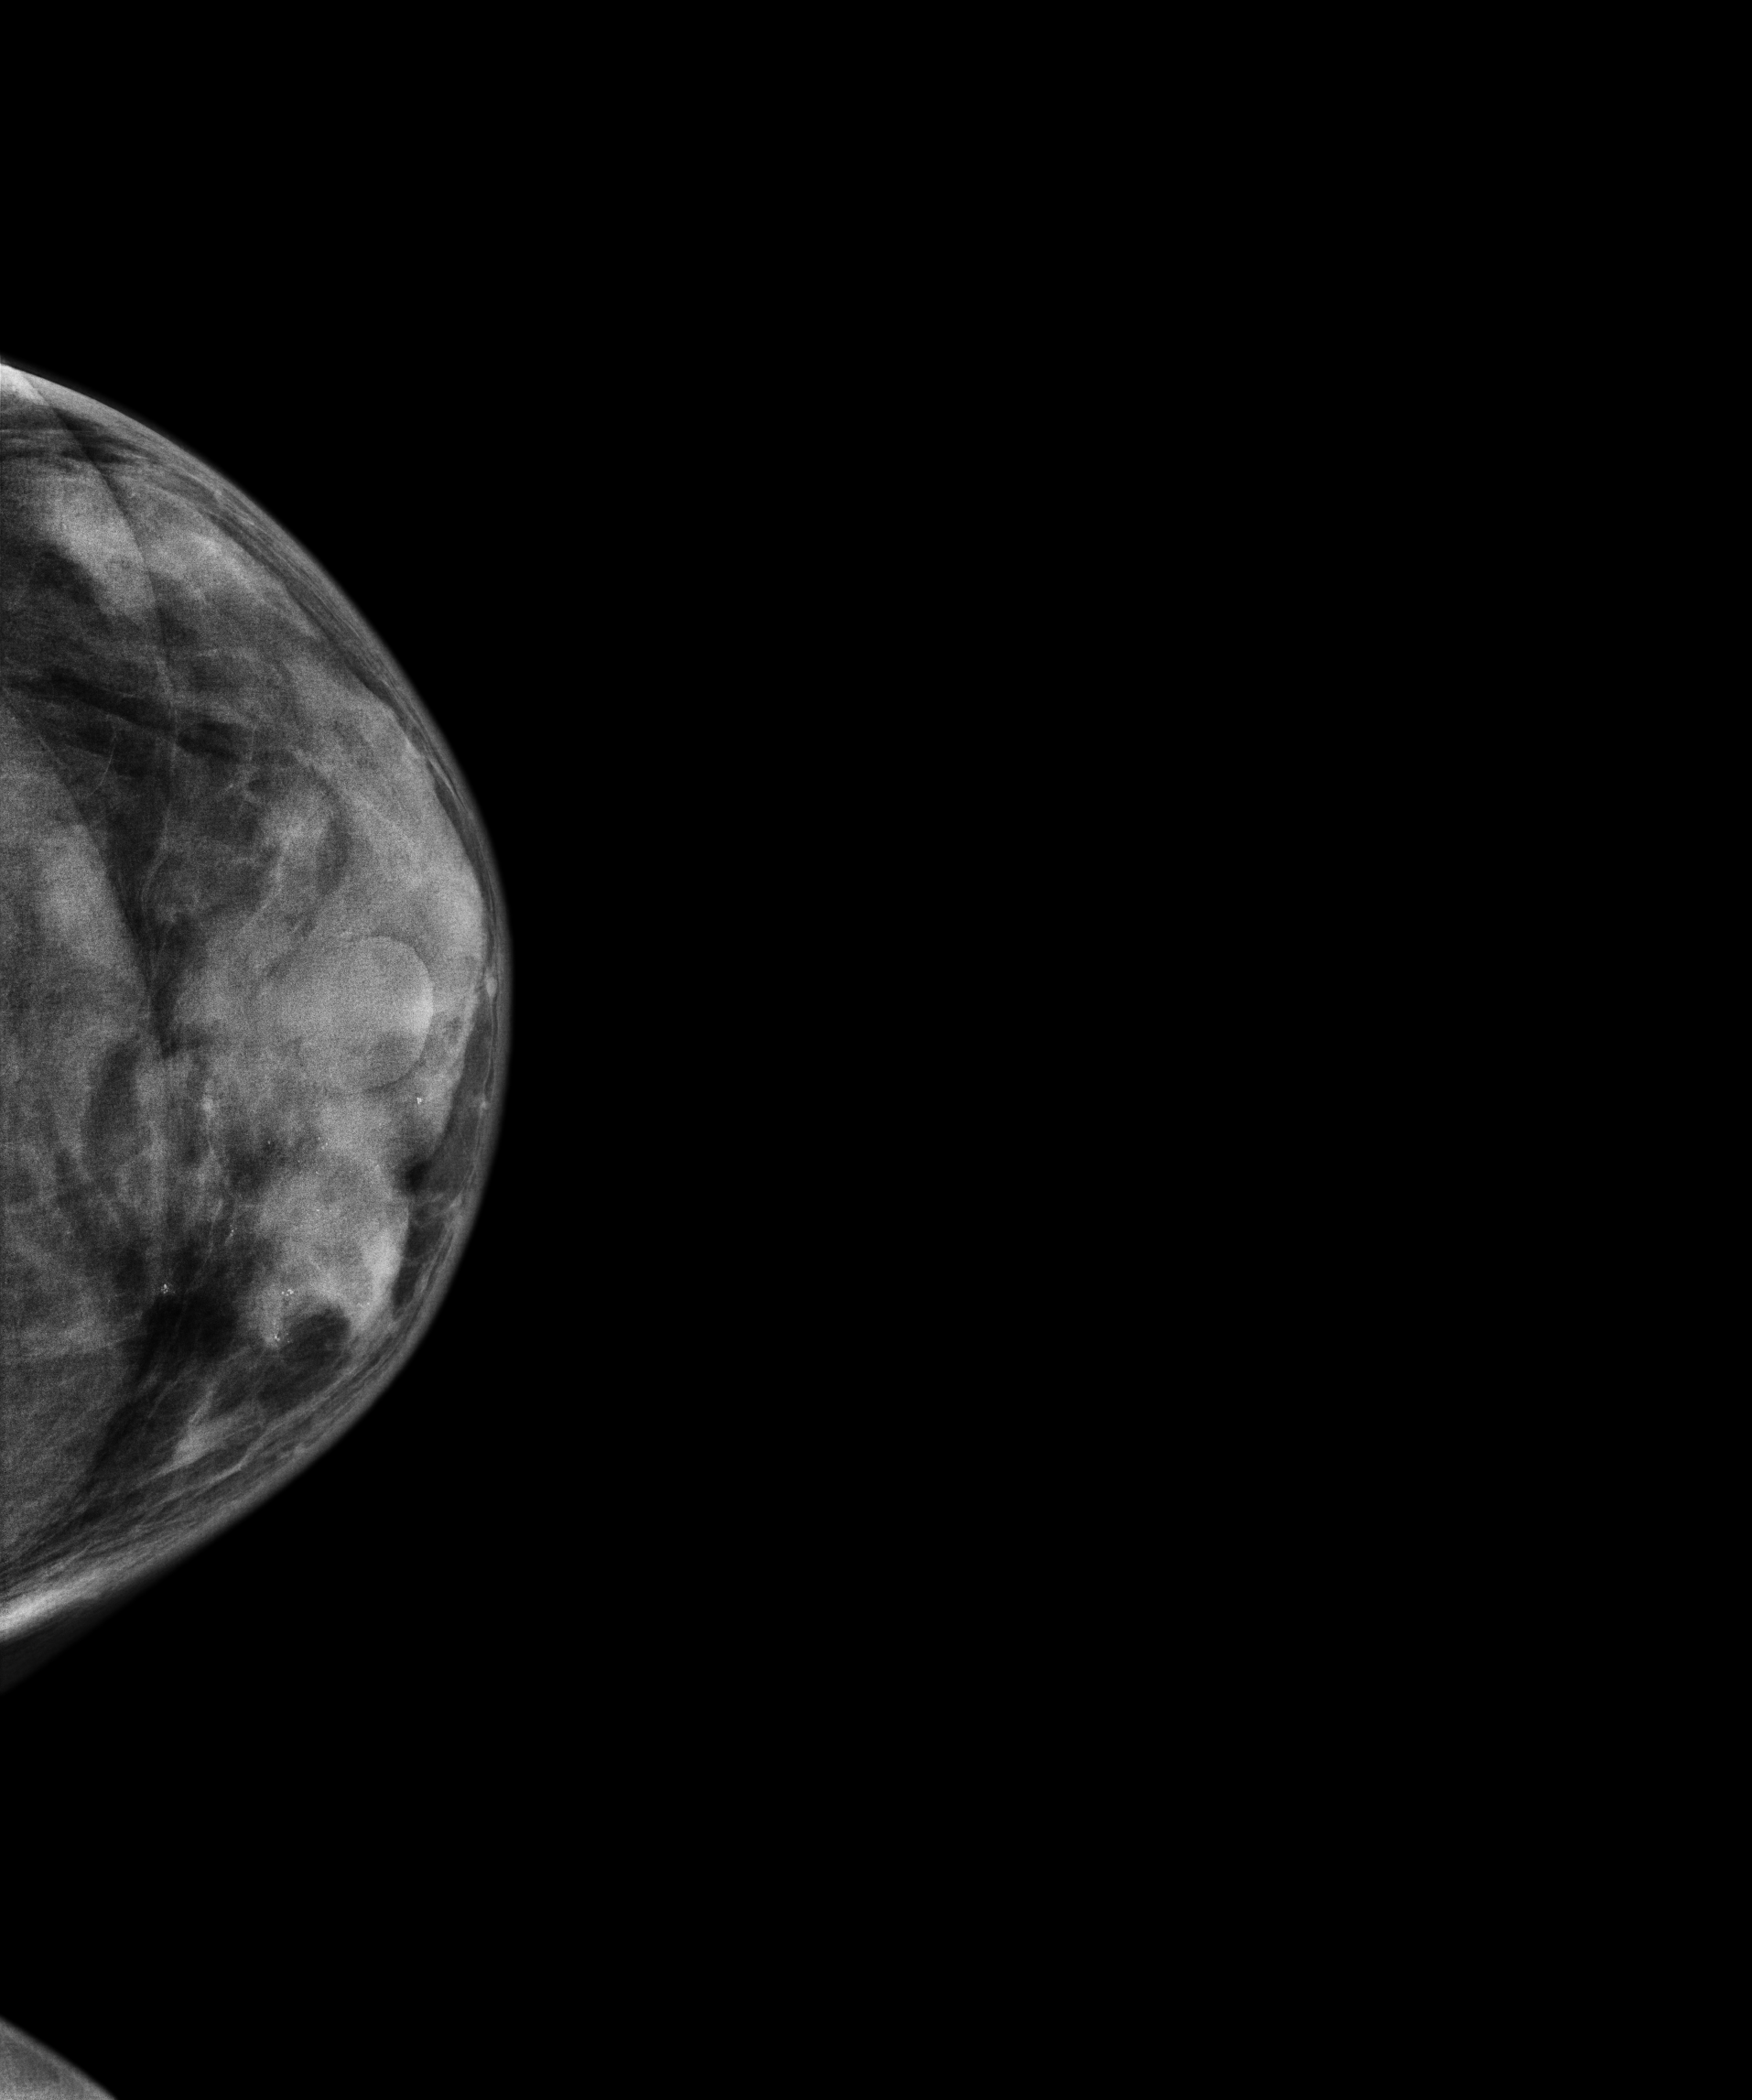
Mammogram — left cranio-caudal. Patient age 36.
This breast has a mass and calcifications, biopsy-proven malignant.